Cranio-caudal mammogram of the left breast. Patient age 40.
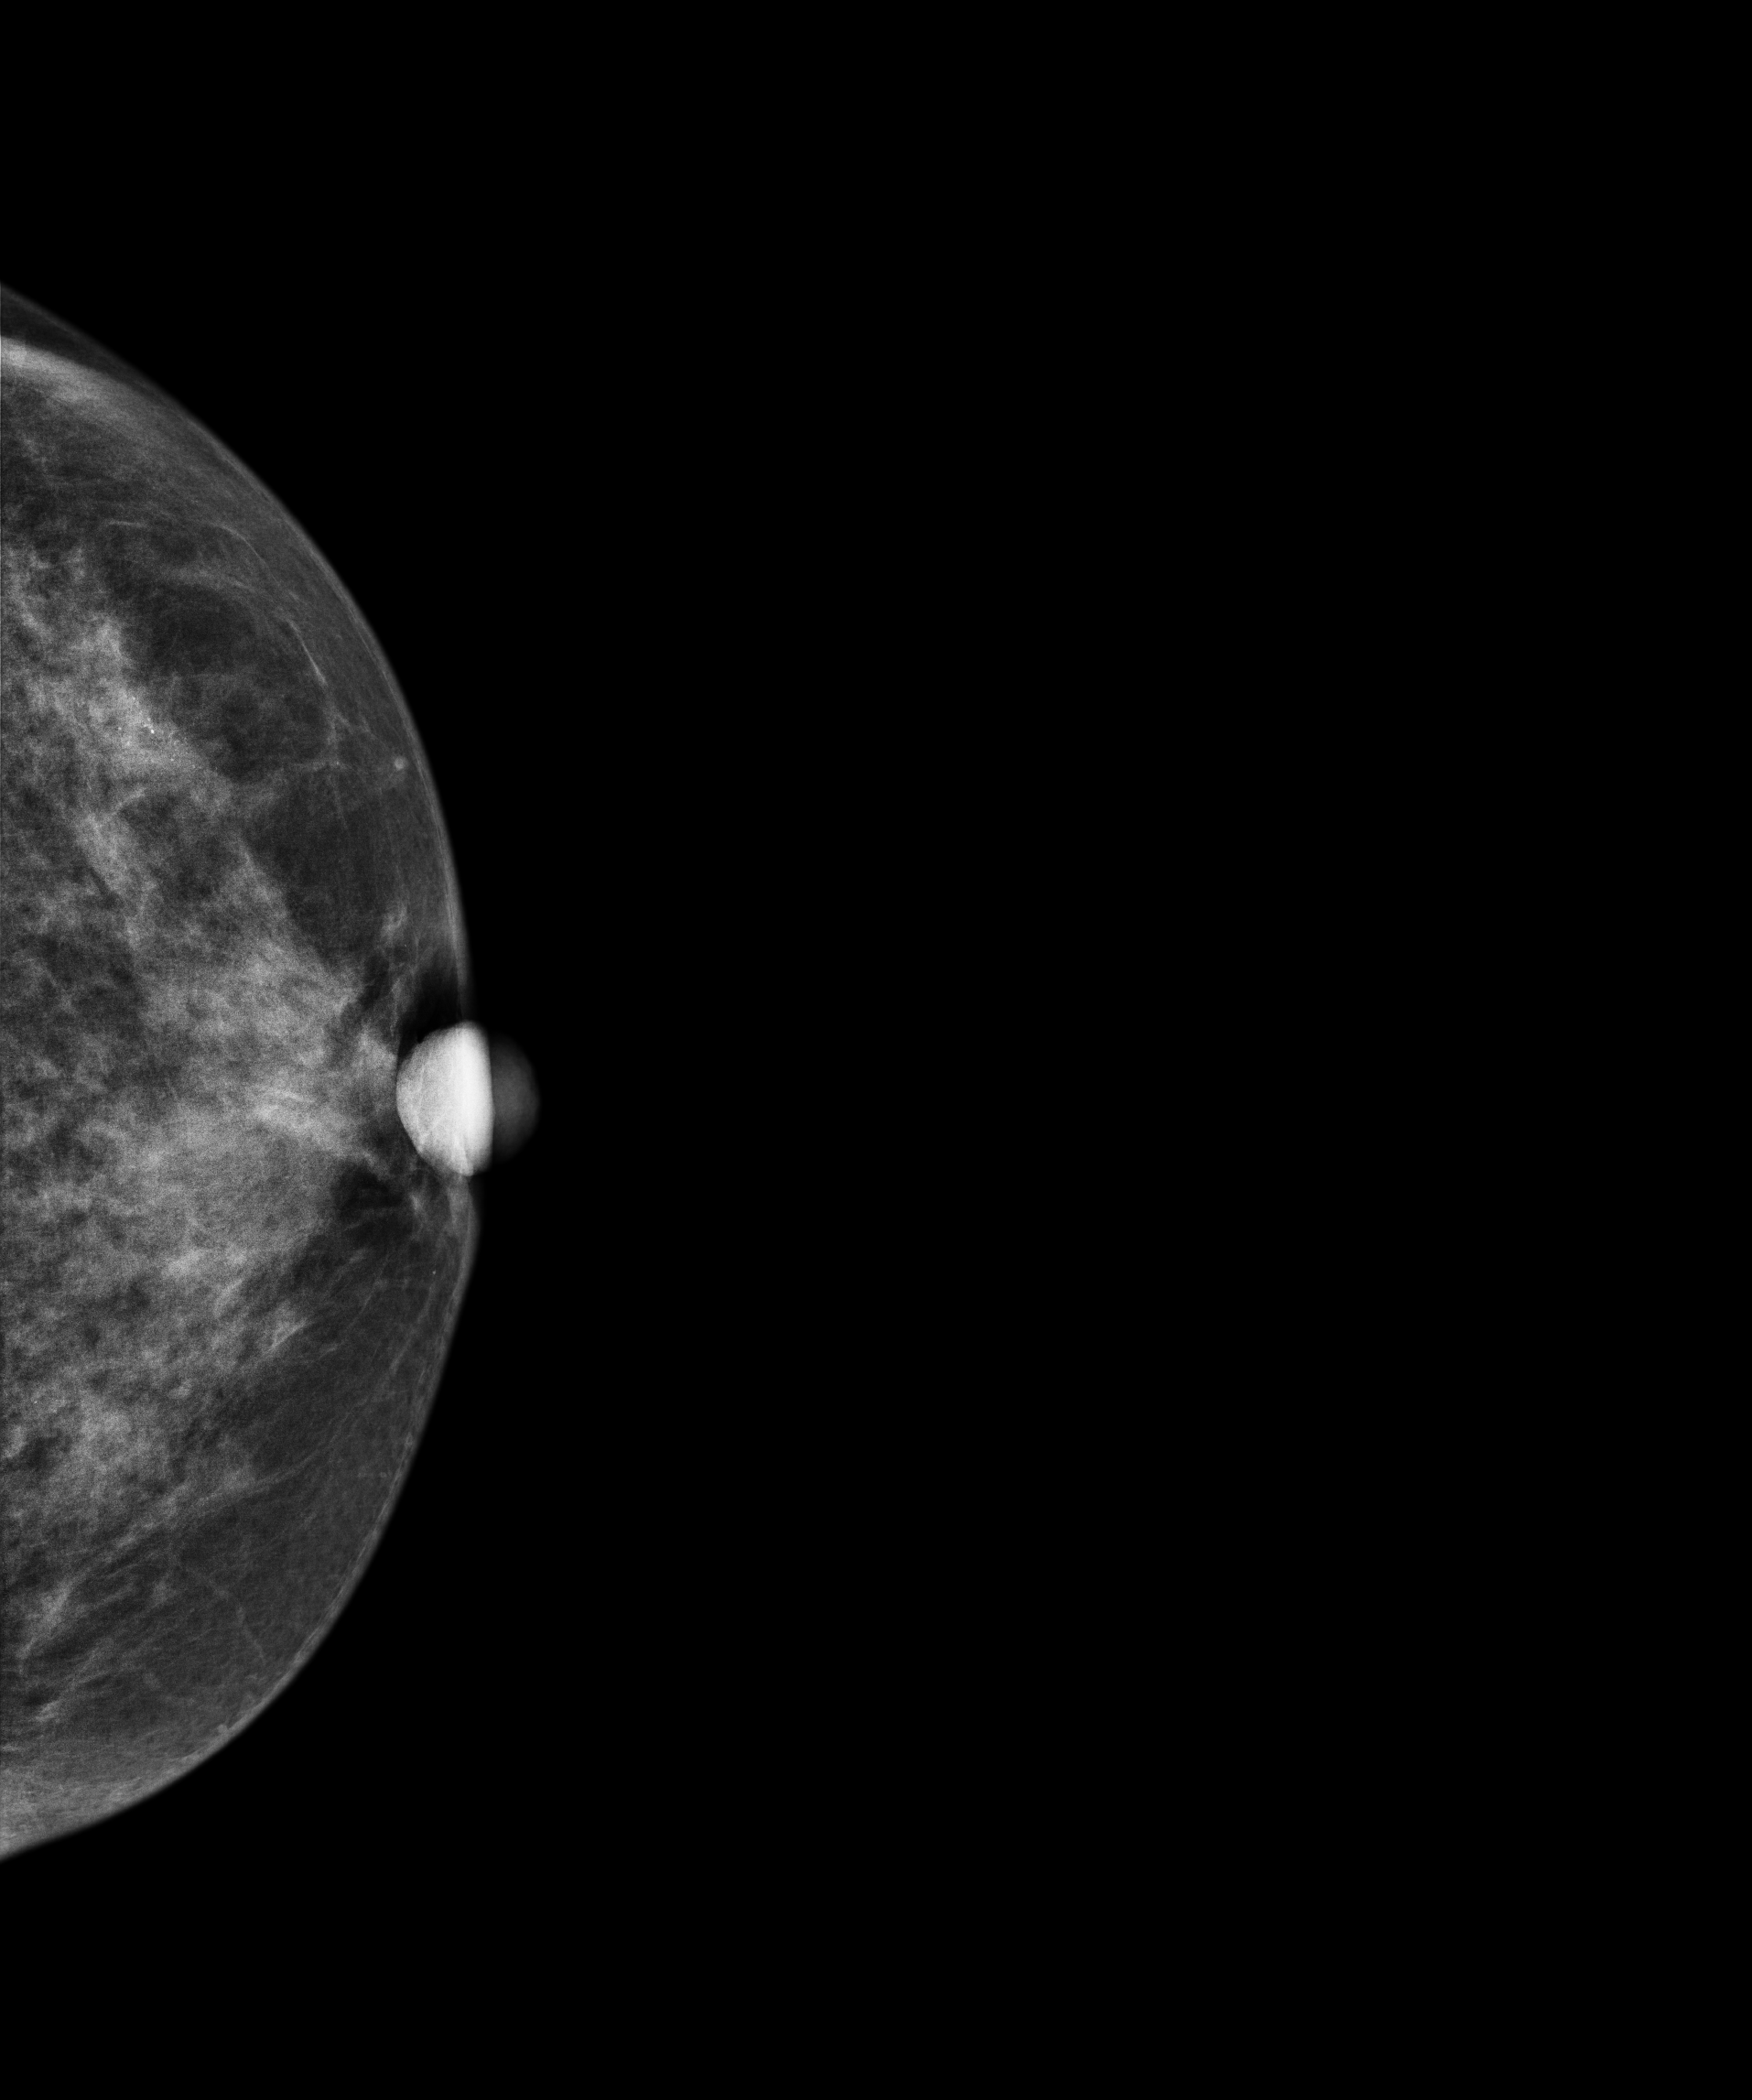
This breast has calcifications, biopsy-proven malignant.